Left-breast mammogram, CC. Patient age 41.
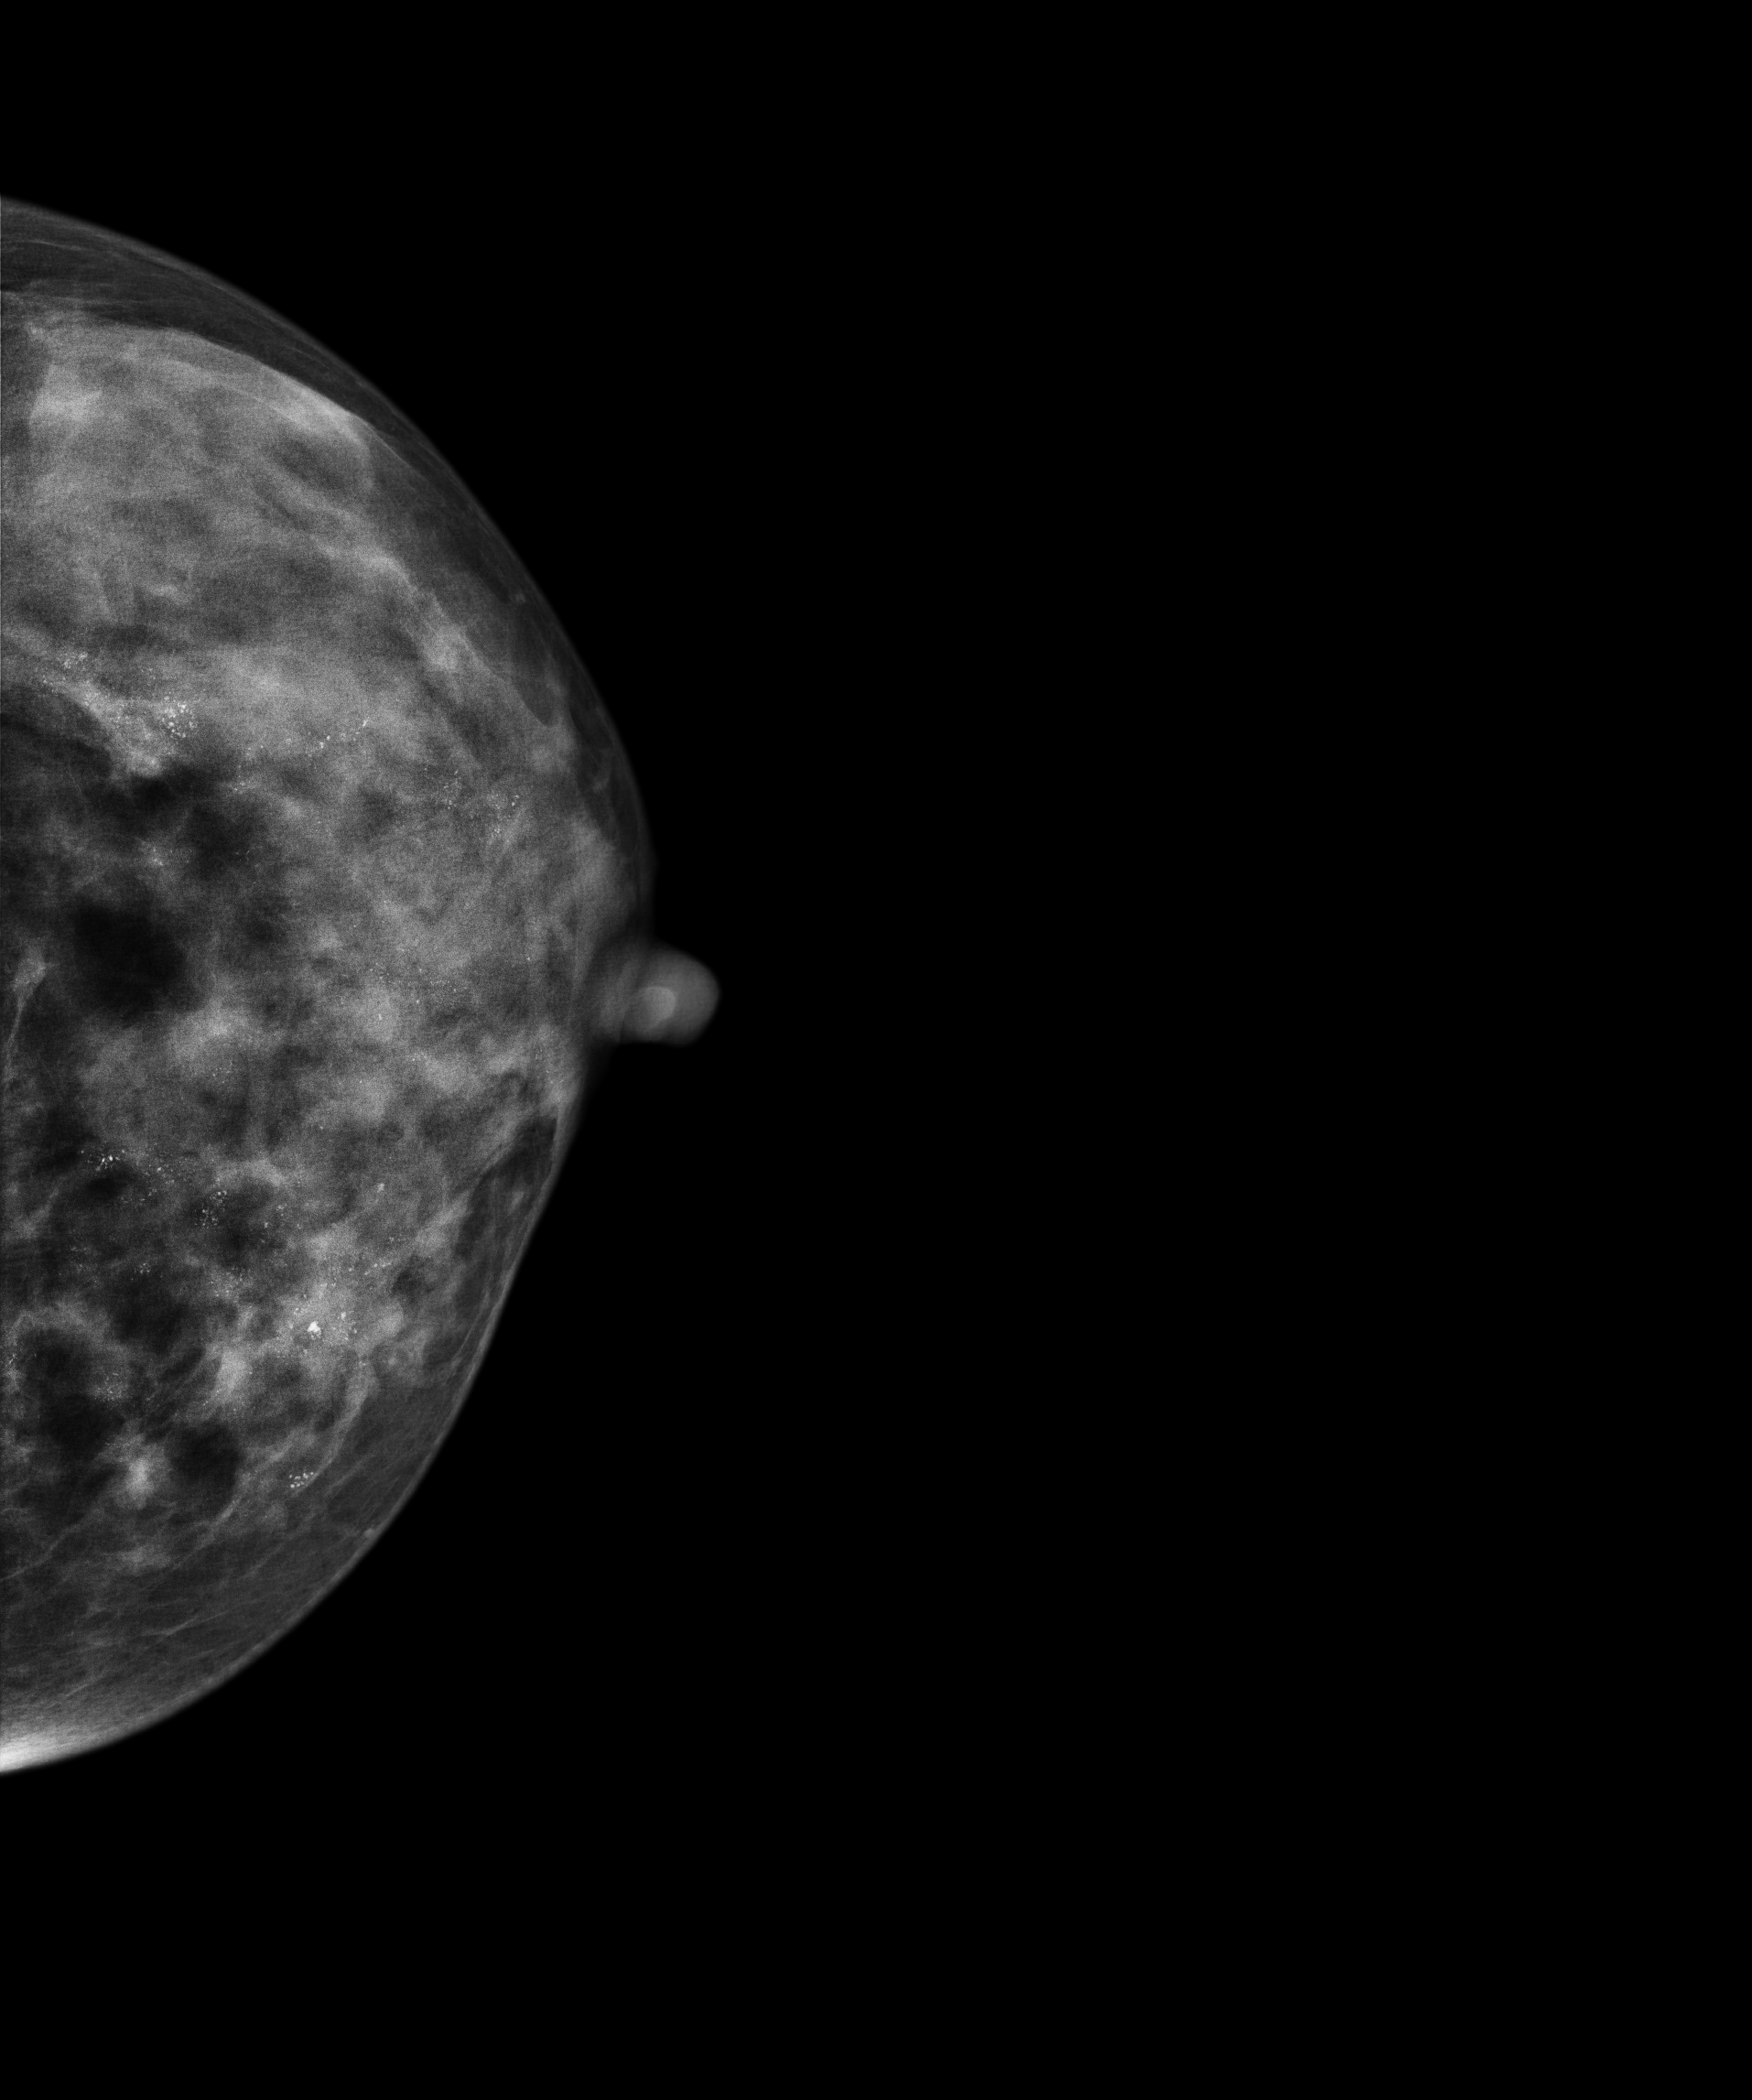
This breast has calcifications, histologically confirmed malignant.